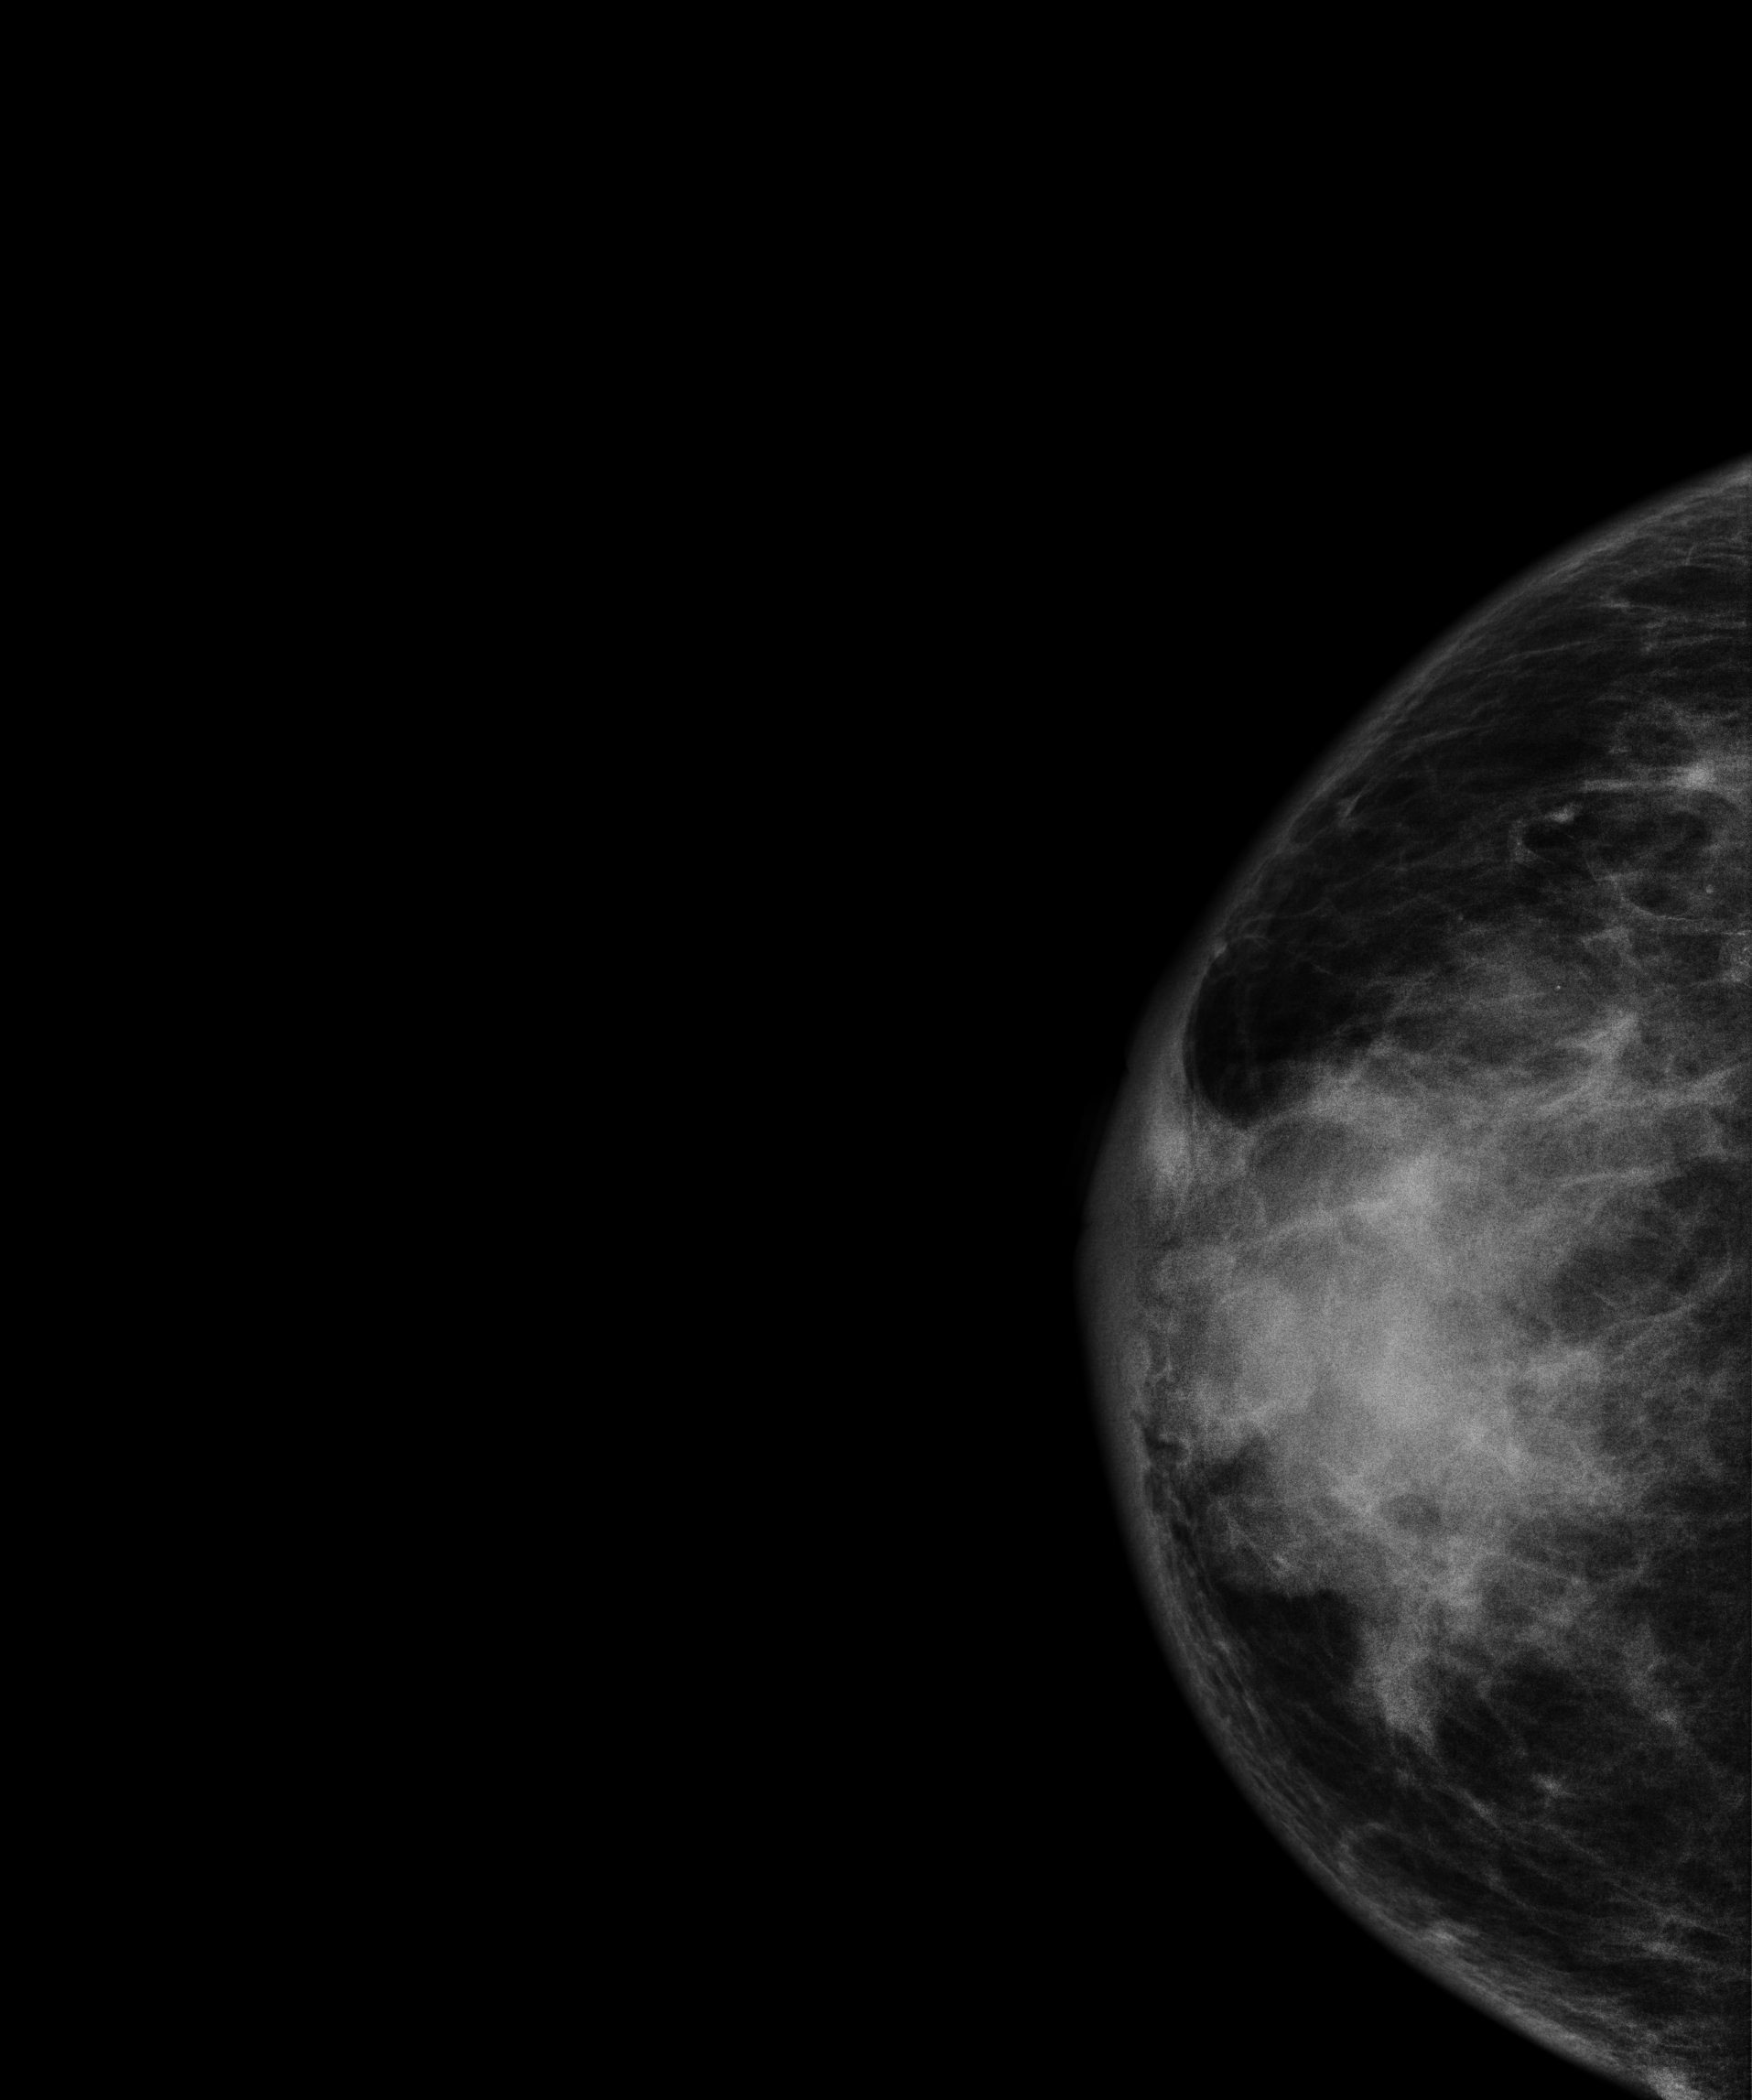
Mammogram — right CC. 58 y/o patient.
This breast has a mass, histologically confirmed malignant.